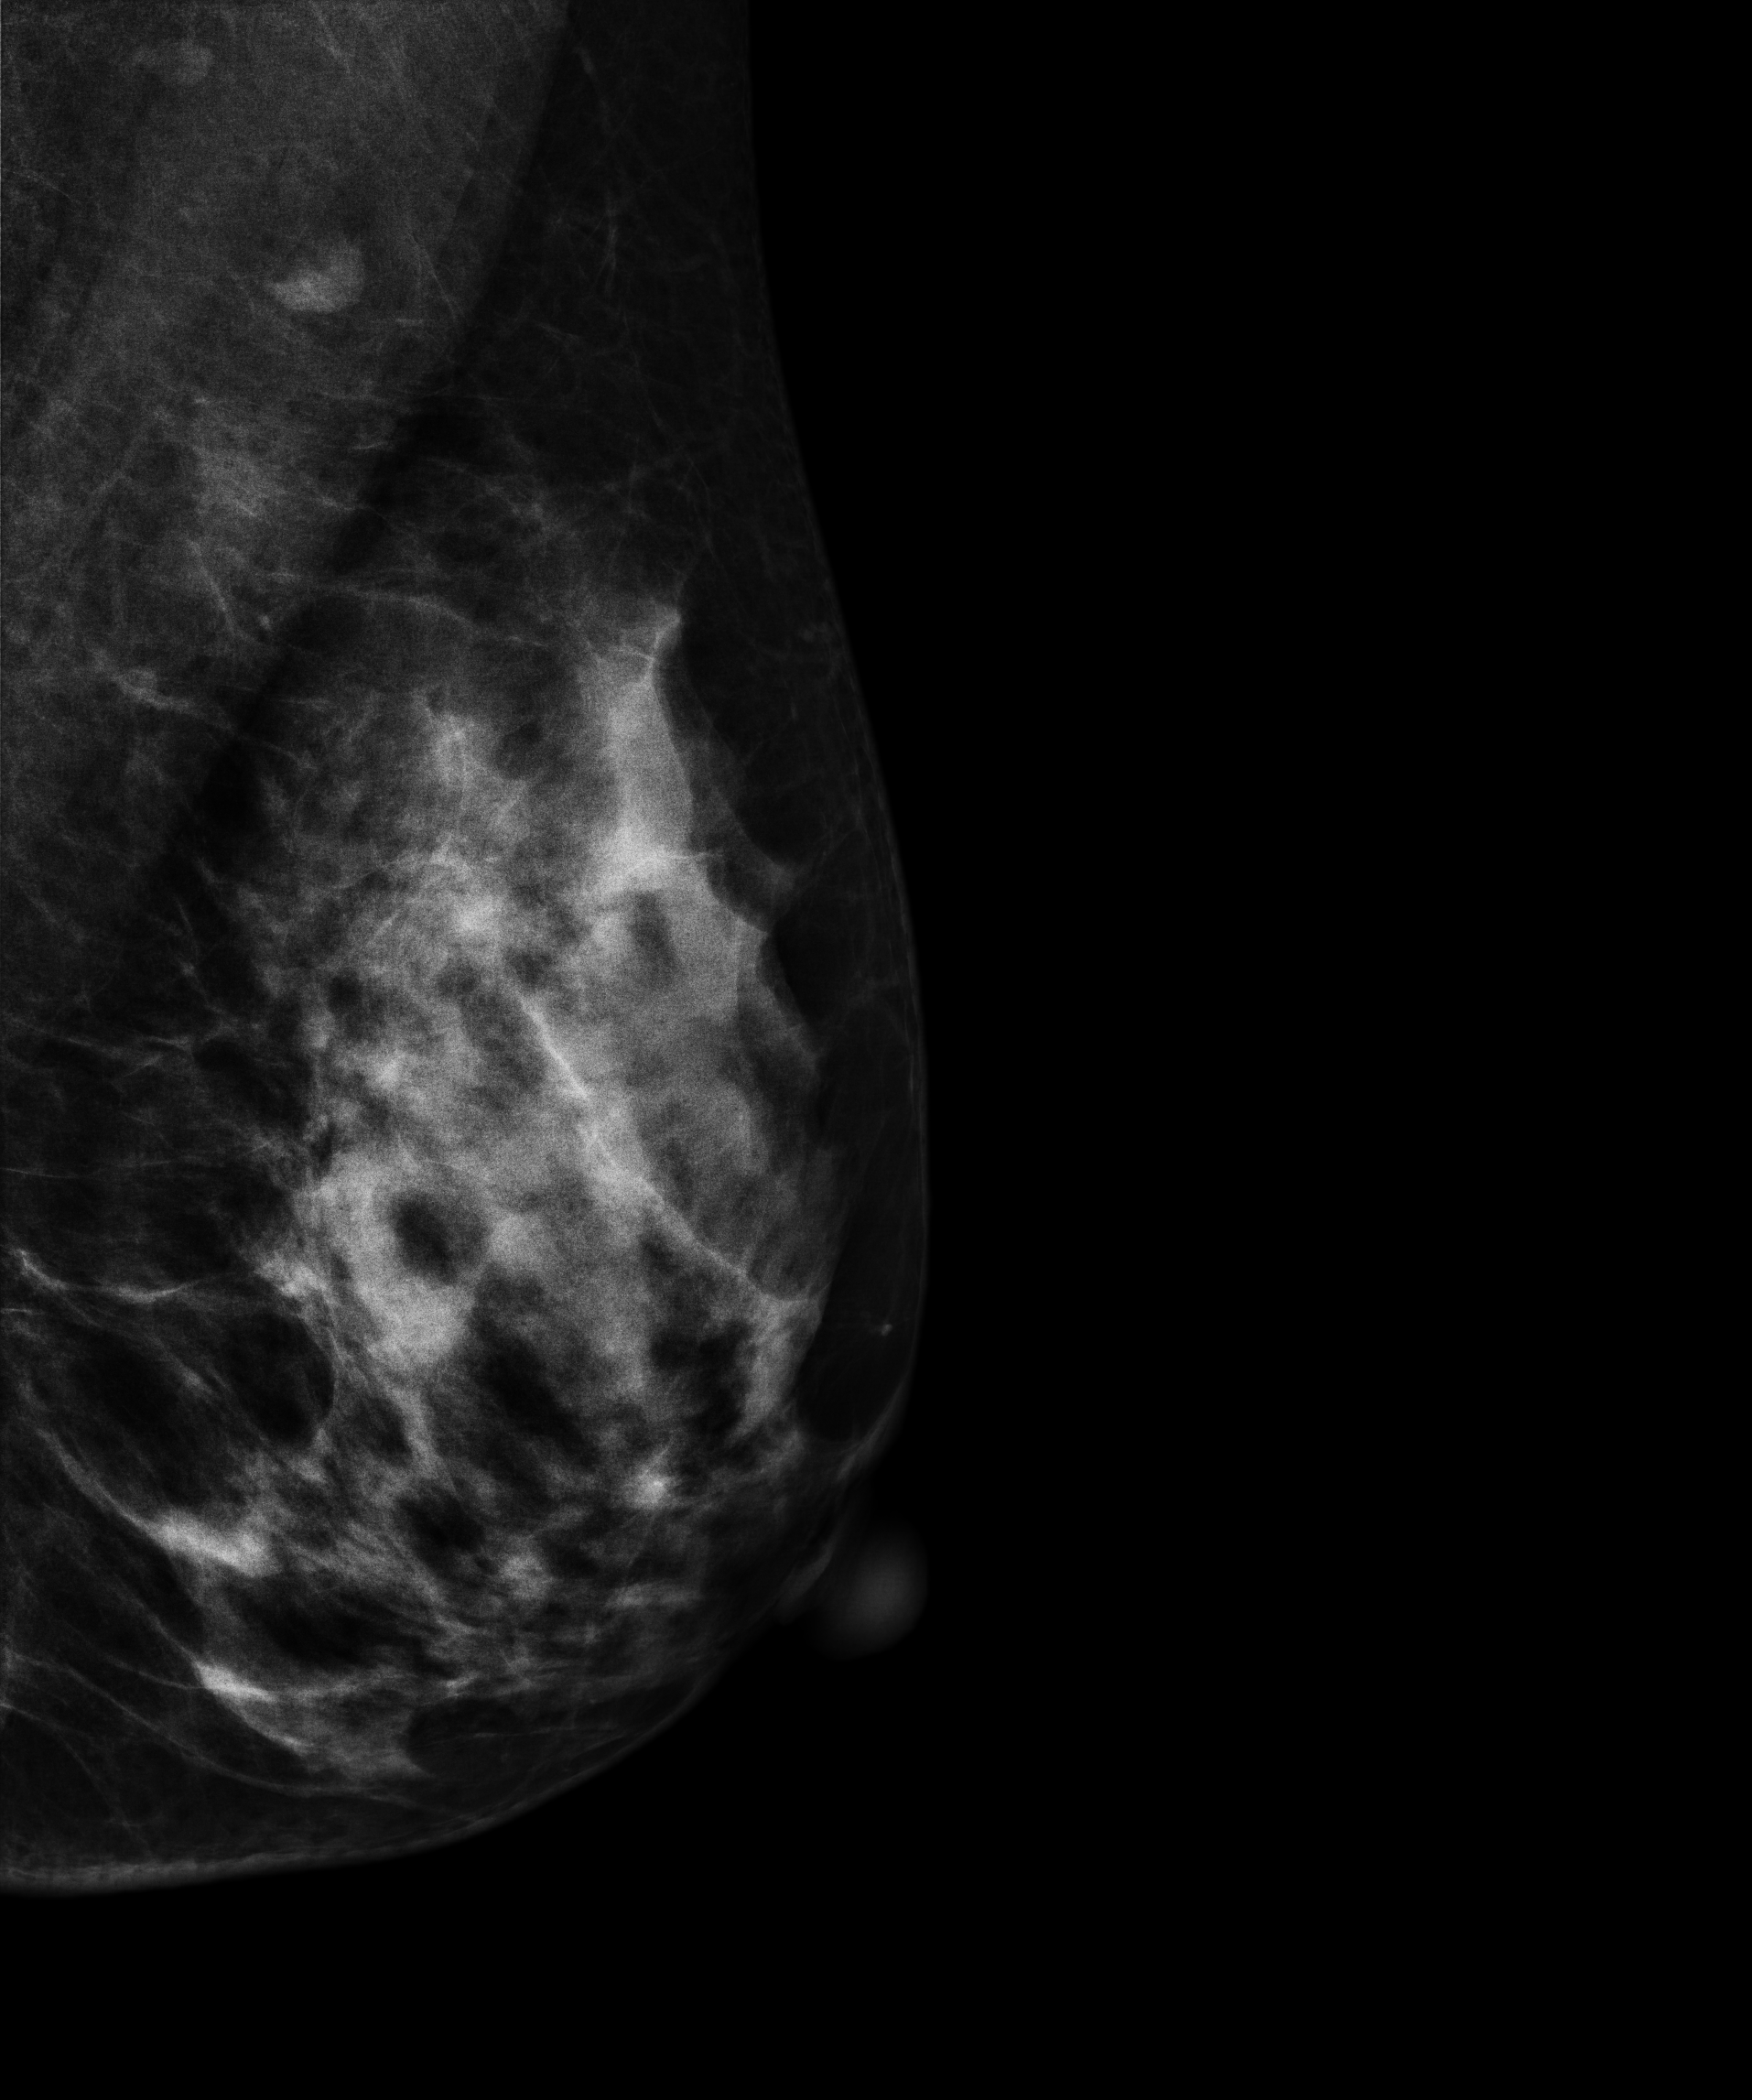
Left-breast mammogram, MLO. 42 y/o patient.
Contralateral breast — no documented abnormality on this side.